Right-breast mammogram, MLO. Patient age 60.
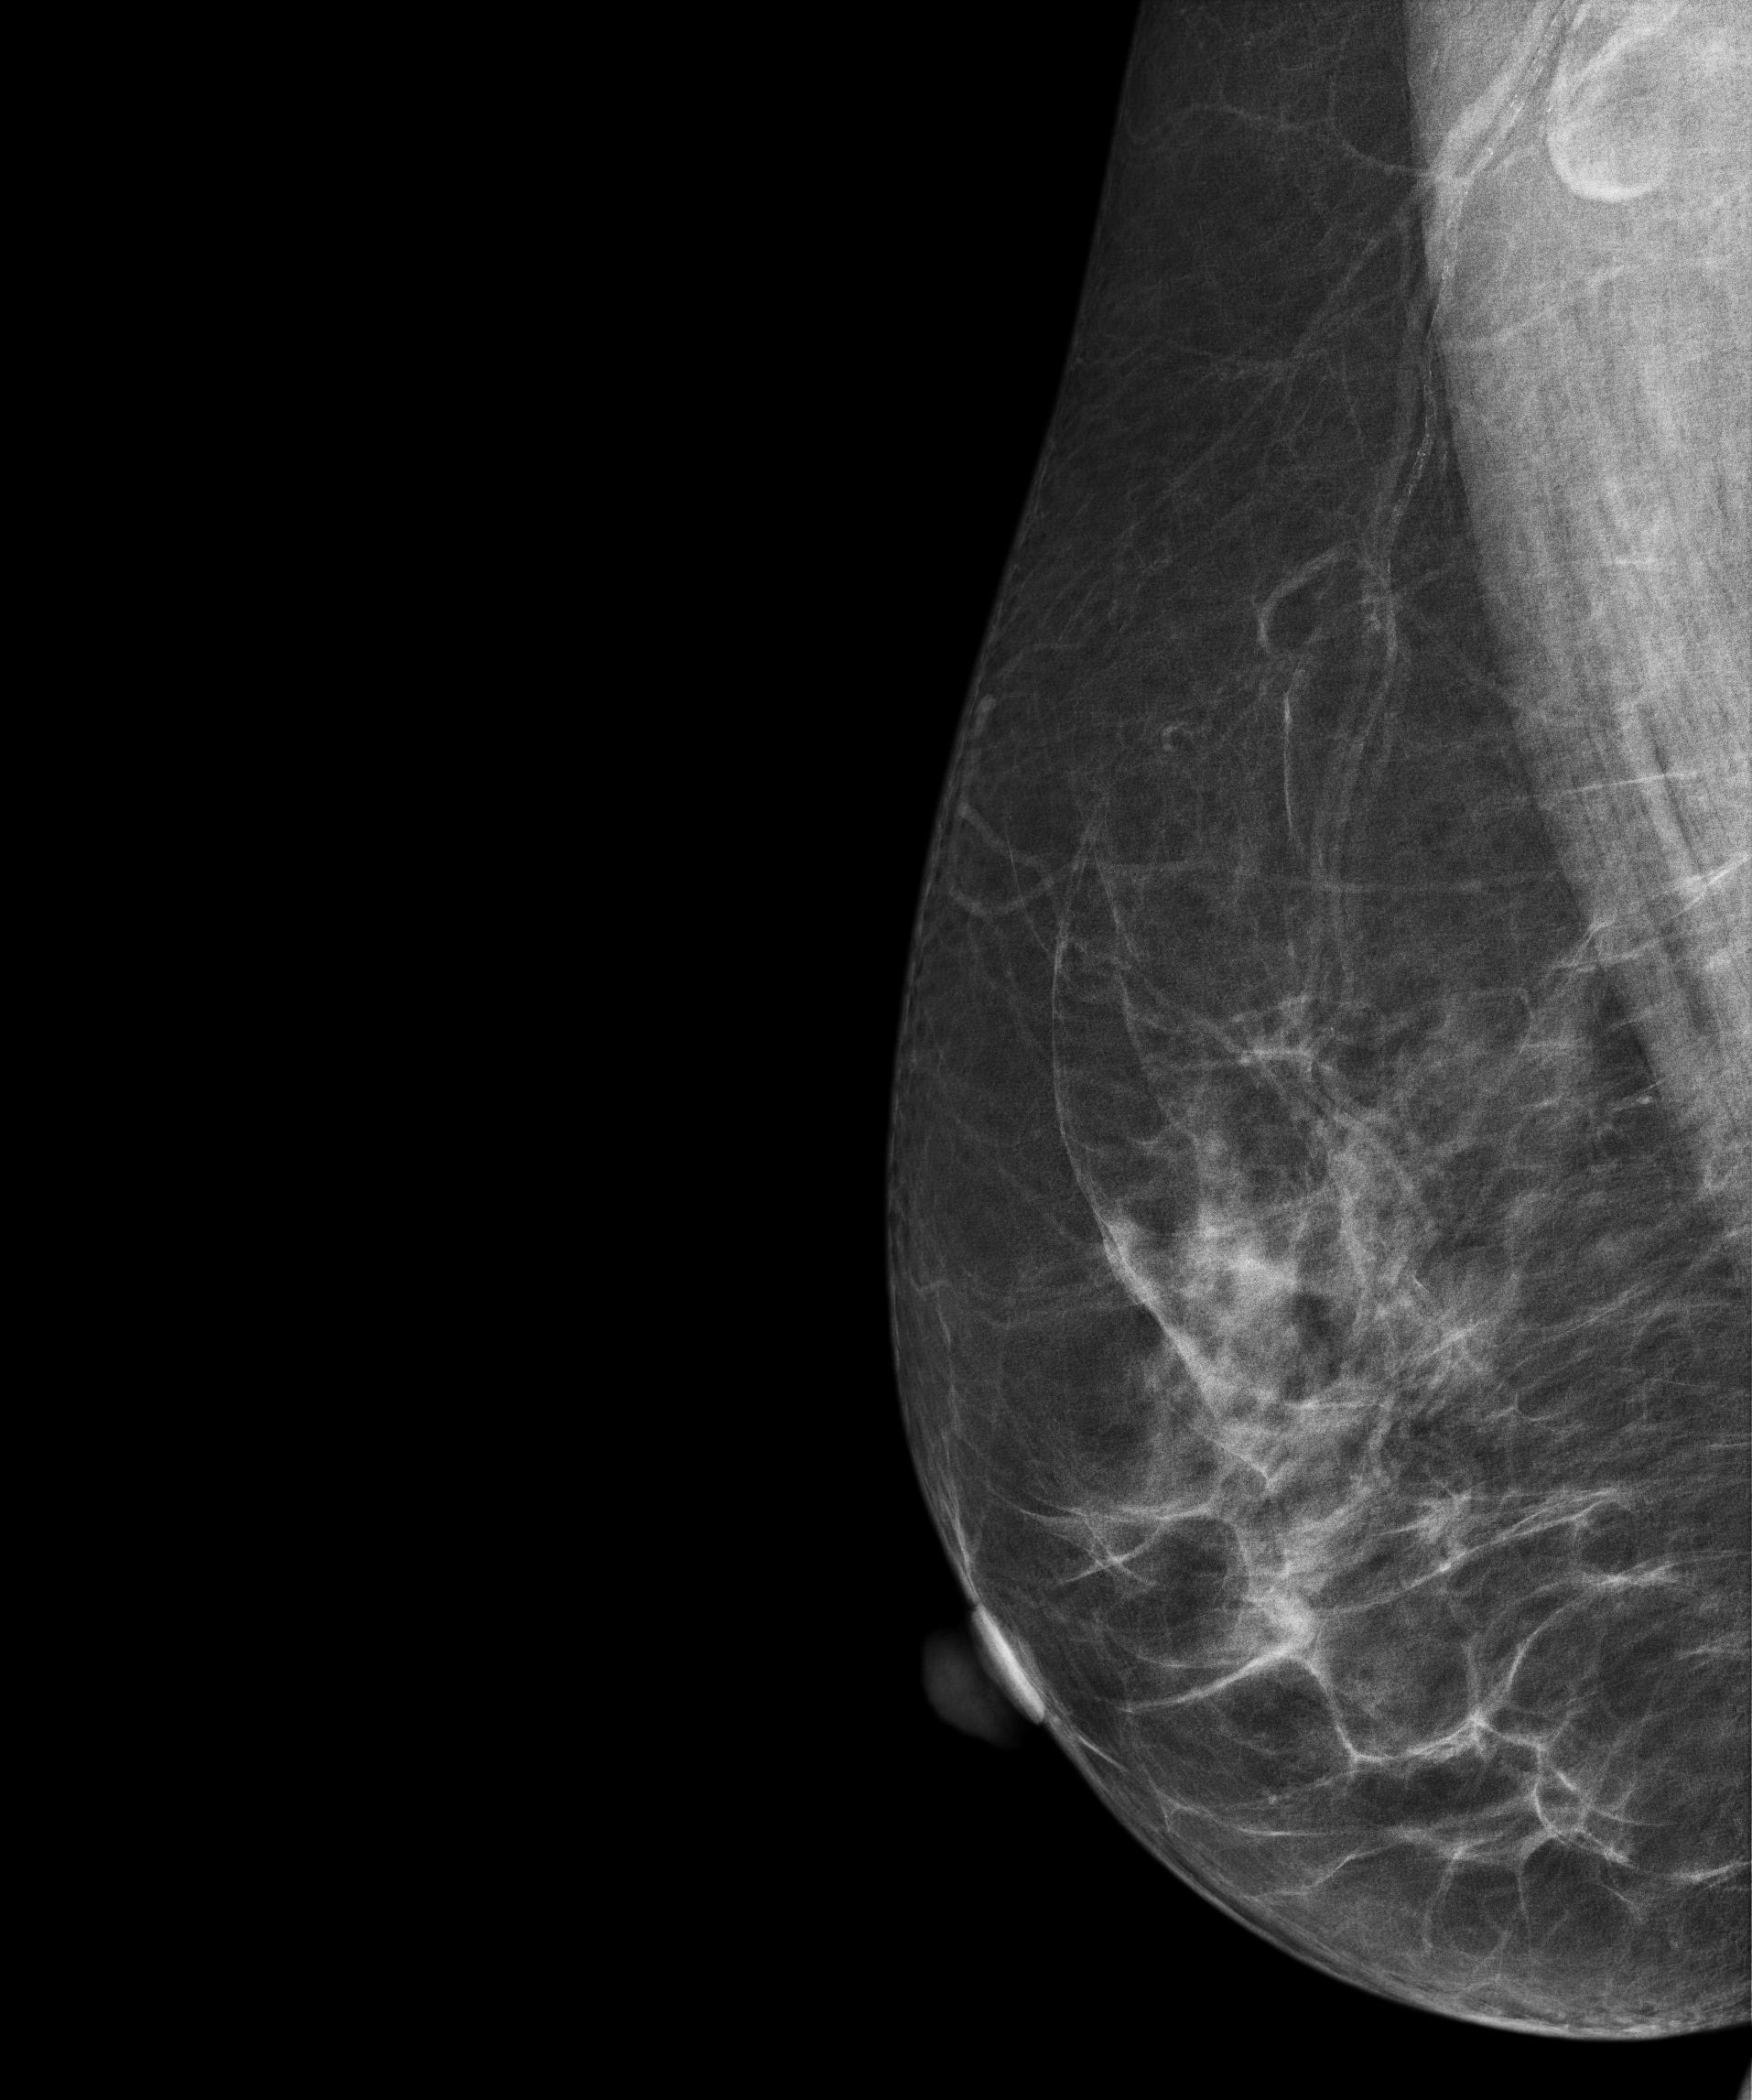
Contralateral breast — no documented abnormality on this side.